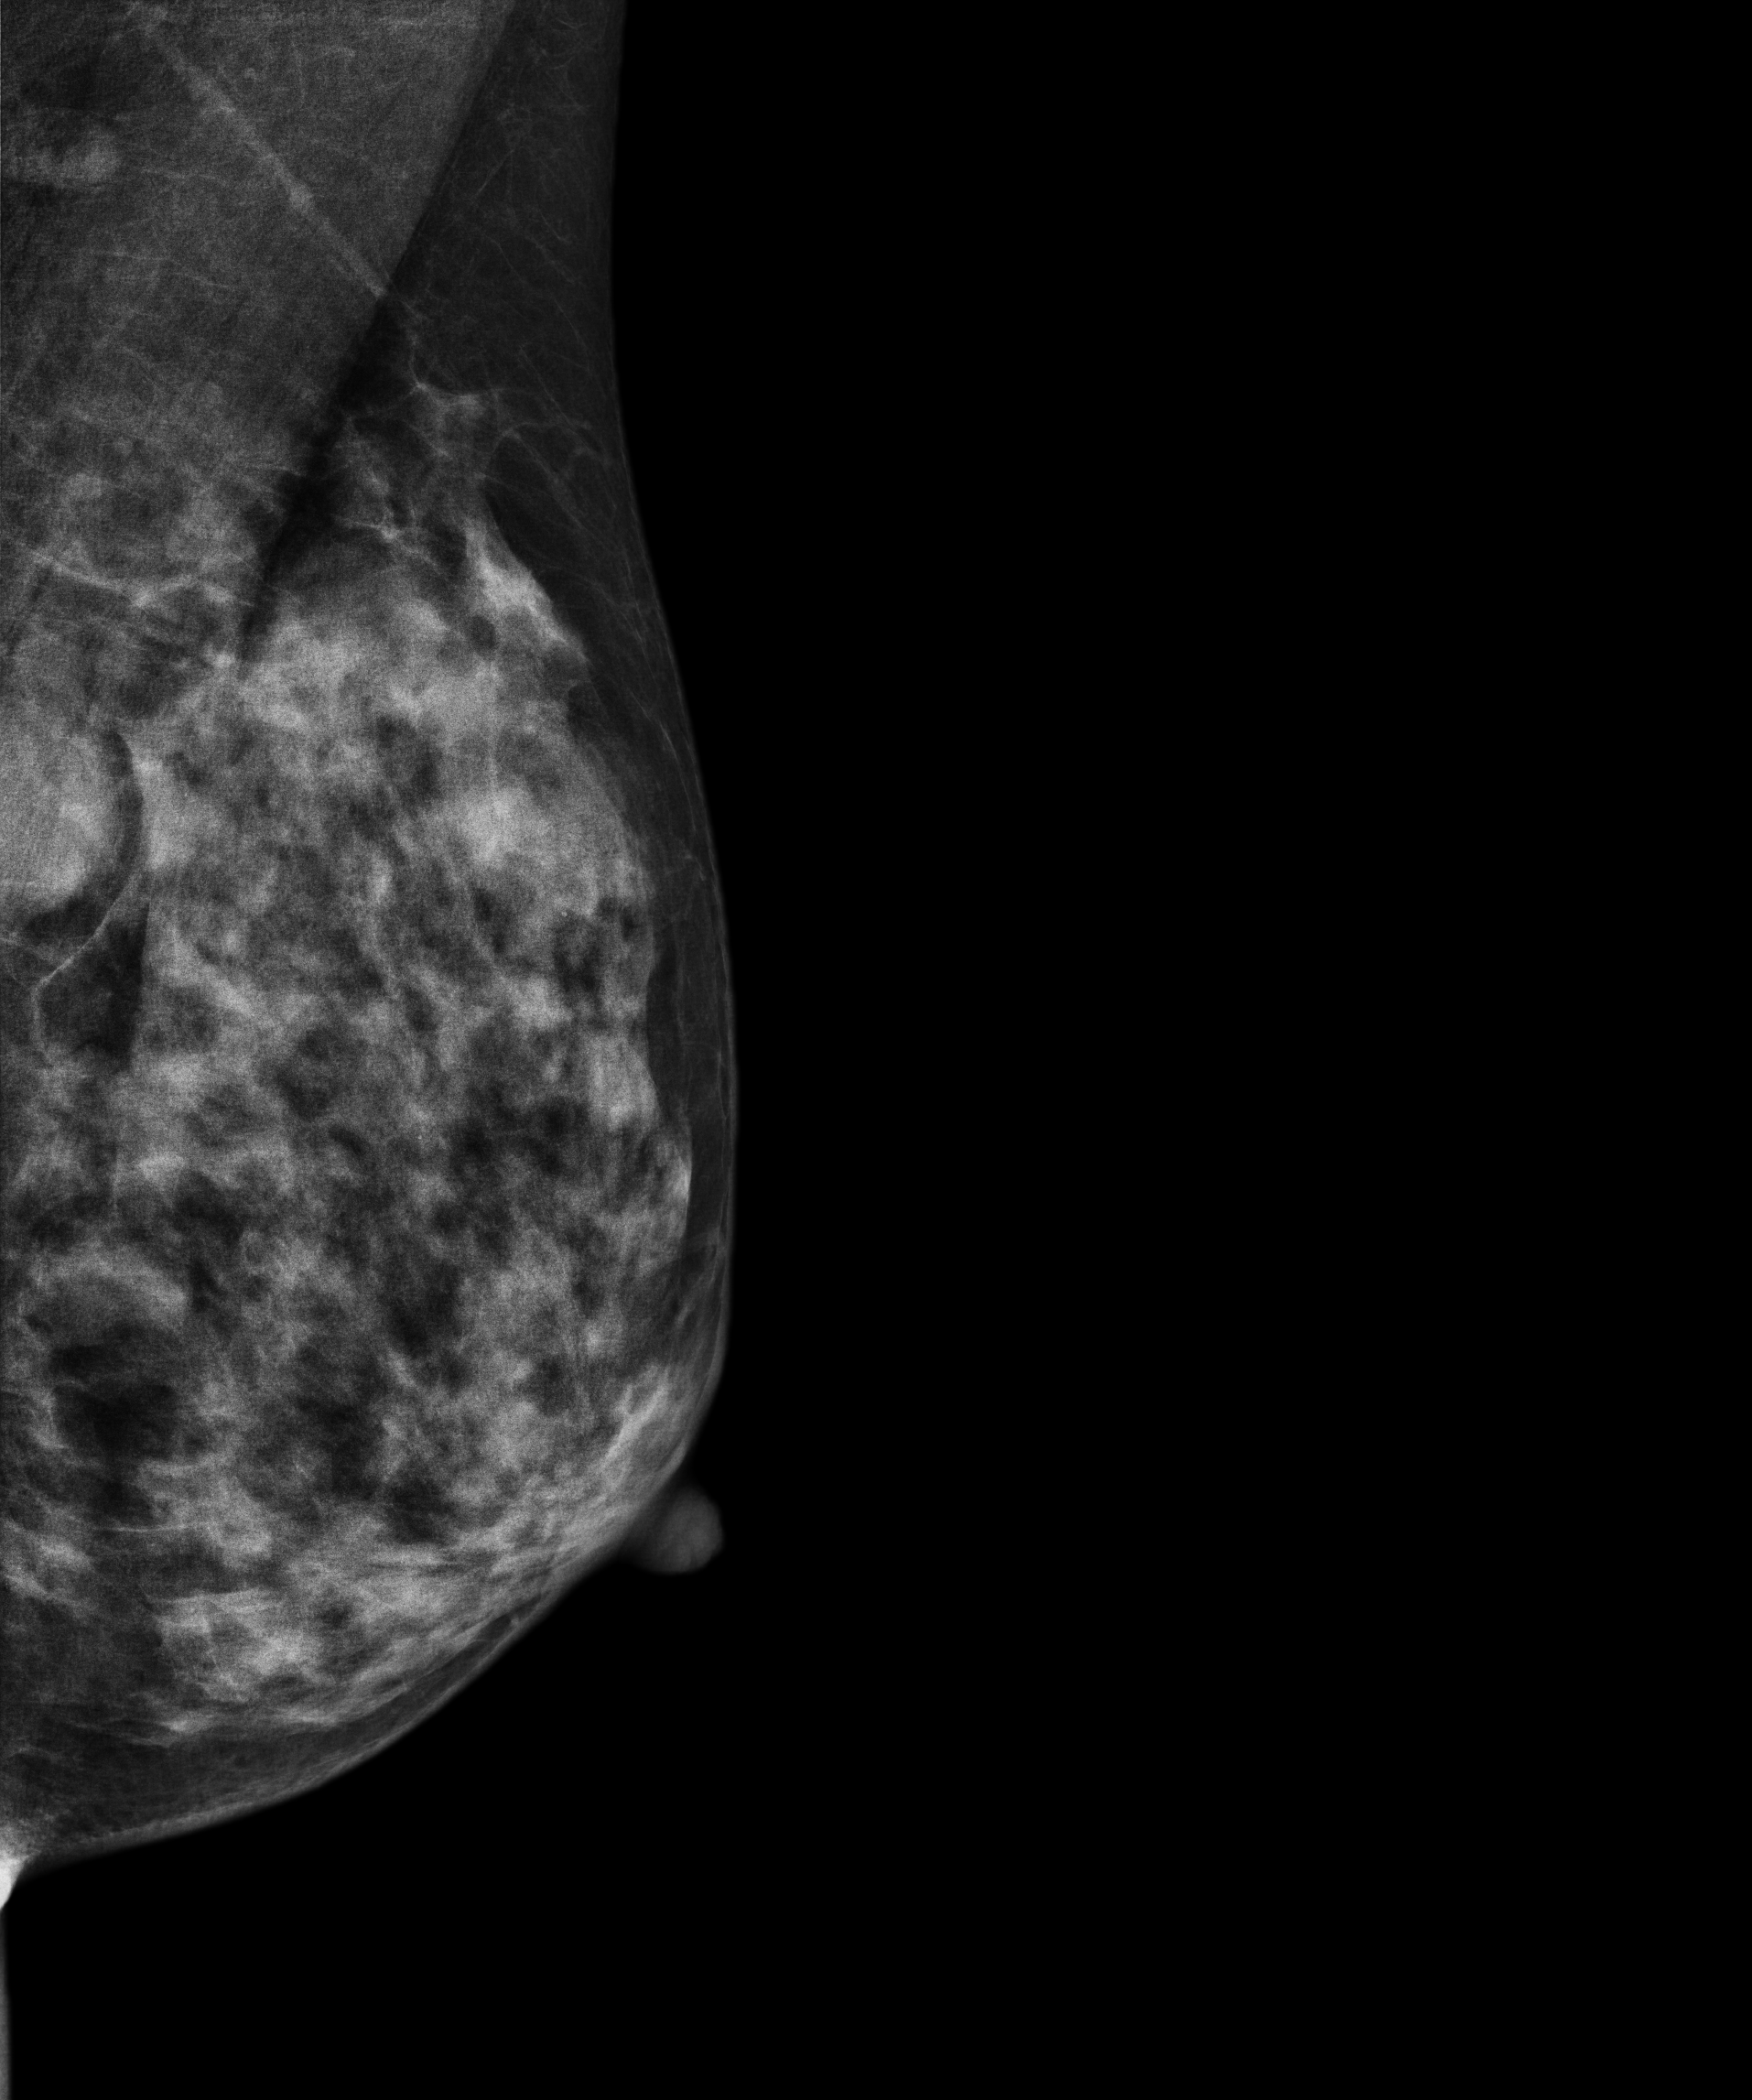
Digital mammography. Left breast, MLO projection. 36-year-old patient.
This breast has a mass, biopsy-proven benign.